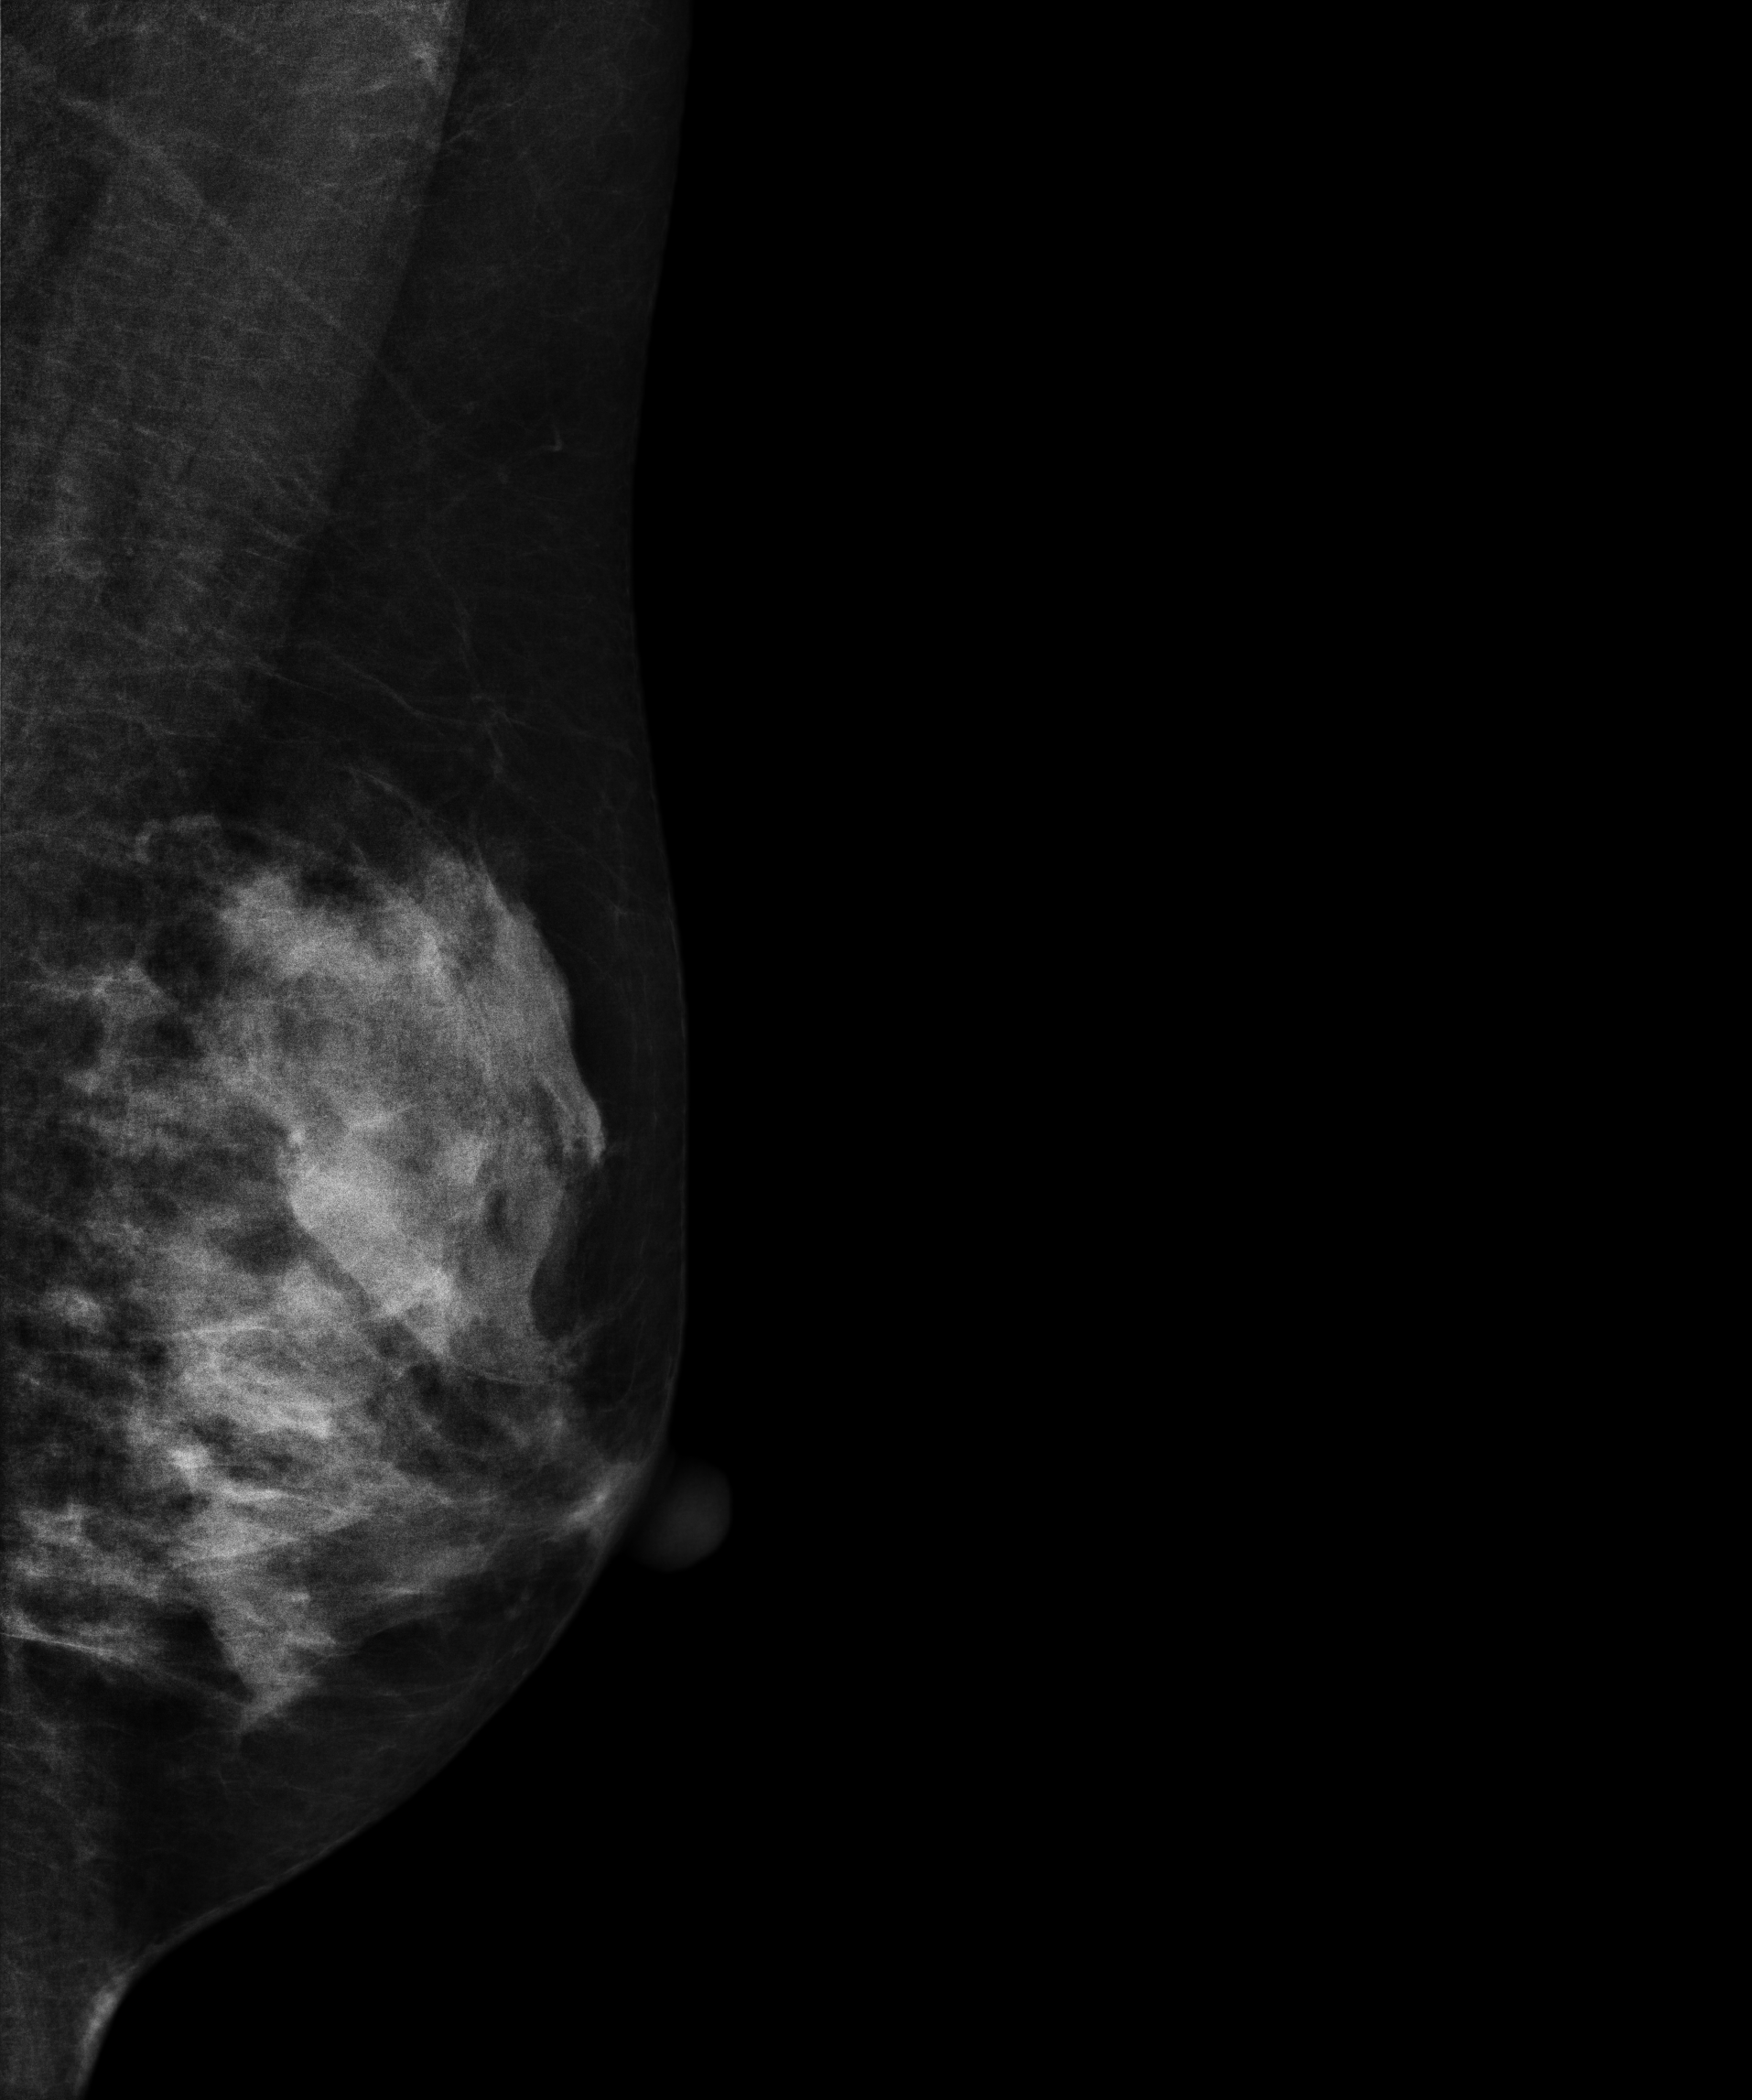
Mammogram, left breast, medio-lateral oblique view. 38 y/o patient.
This breast has a mass, biopsy-confirmed malignant.